Mammogram — left CC. Patient age 46.
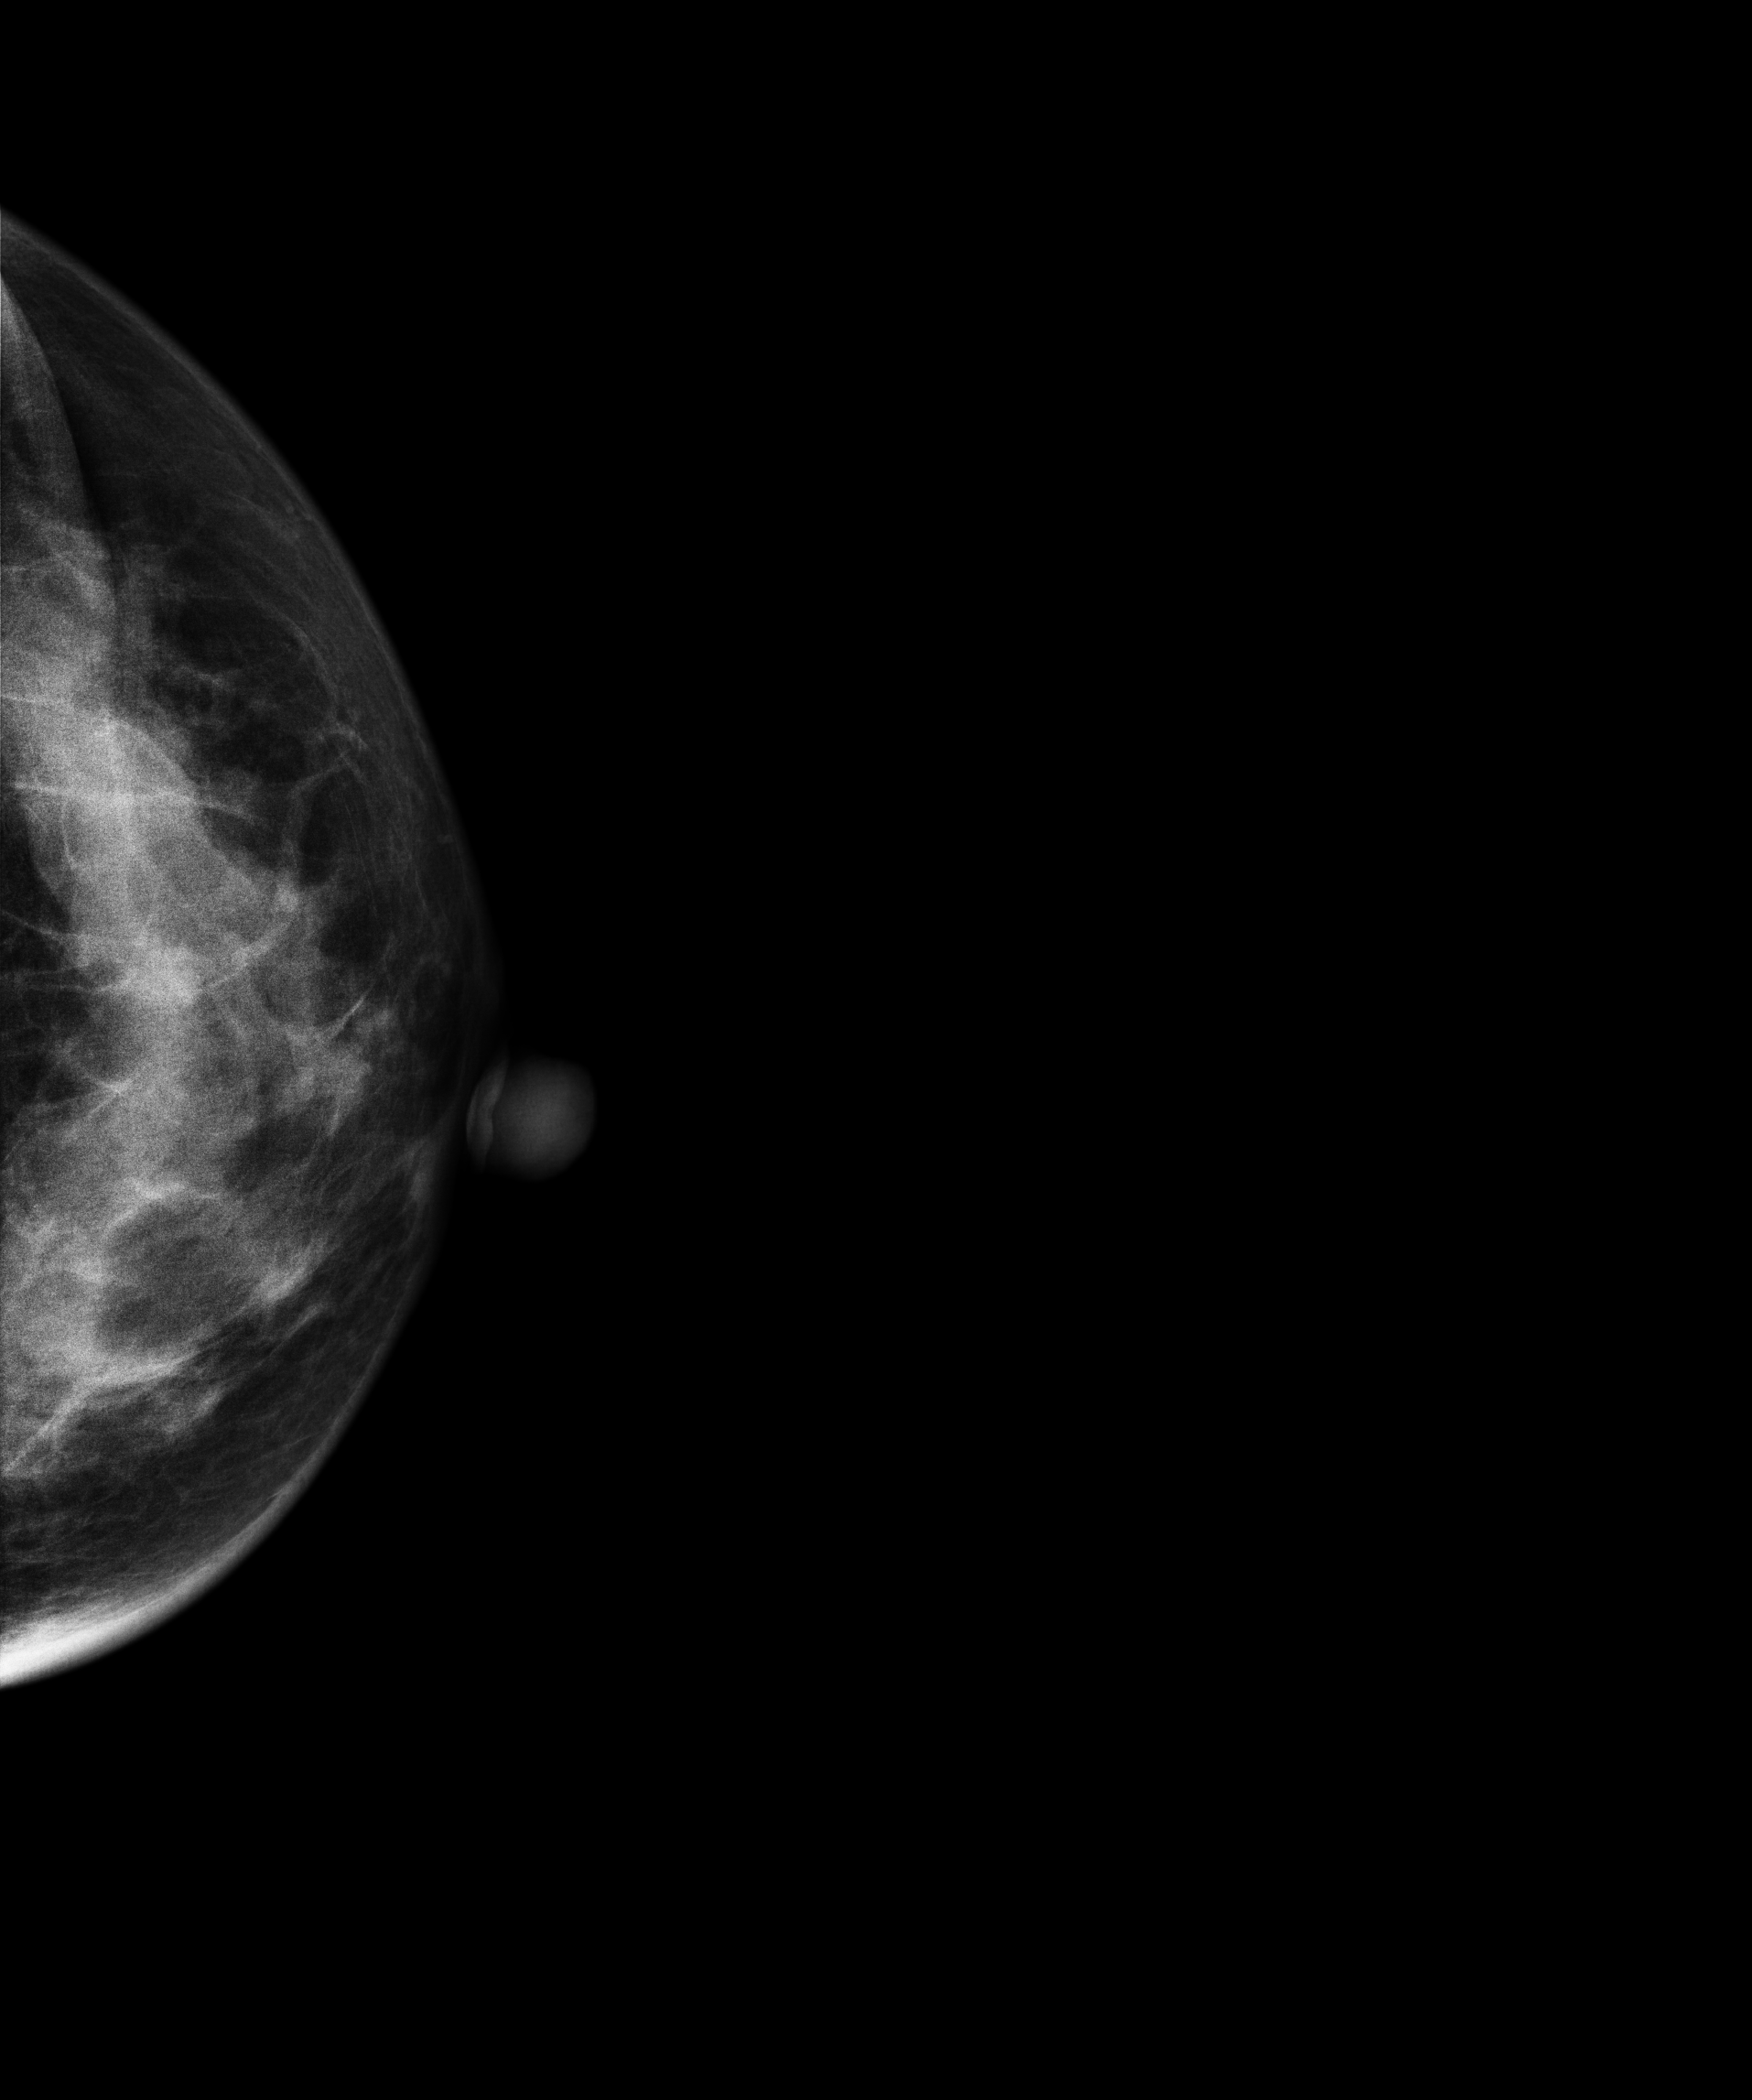
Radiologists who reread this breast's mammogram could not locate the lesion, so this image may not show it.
This breast has a mass, biopsy-proven benign.